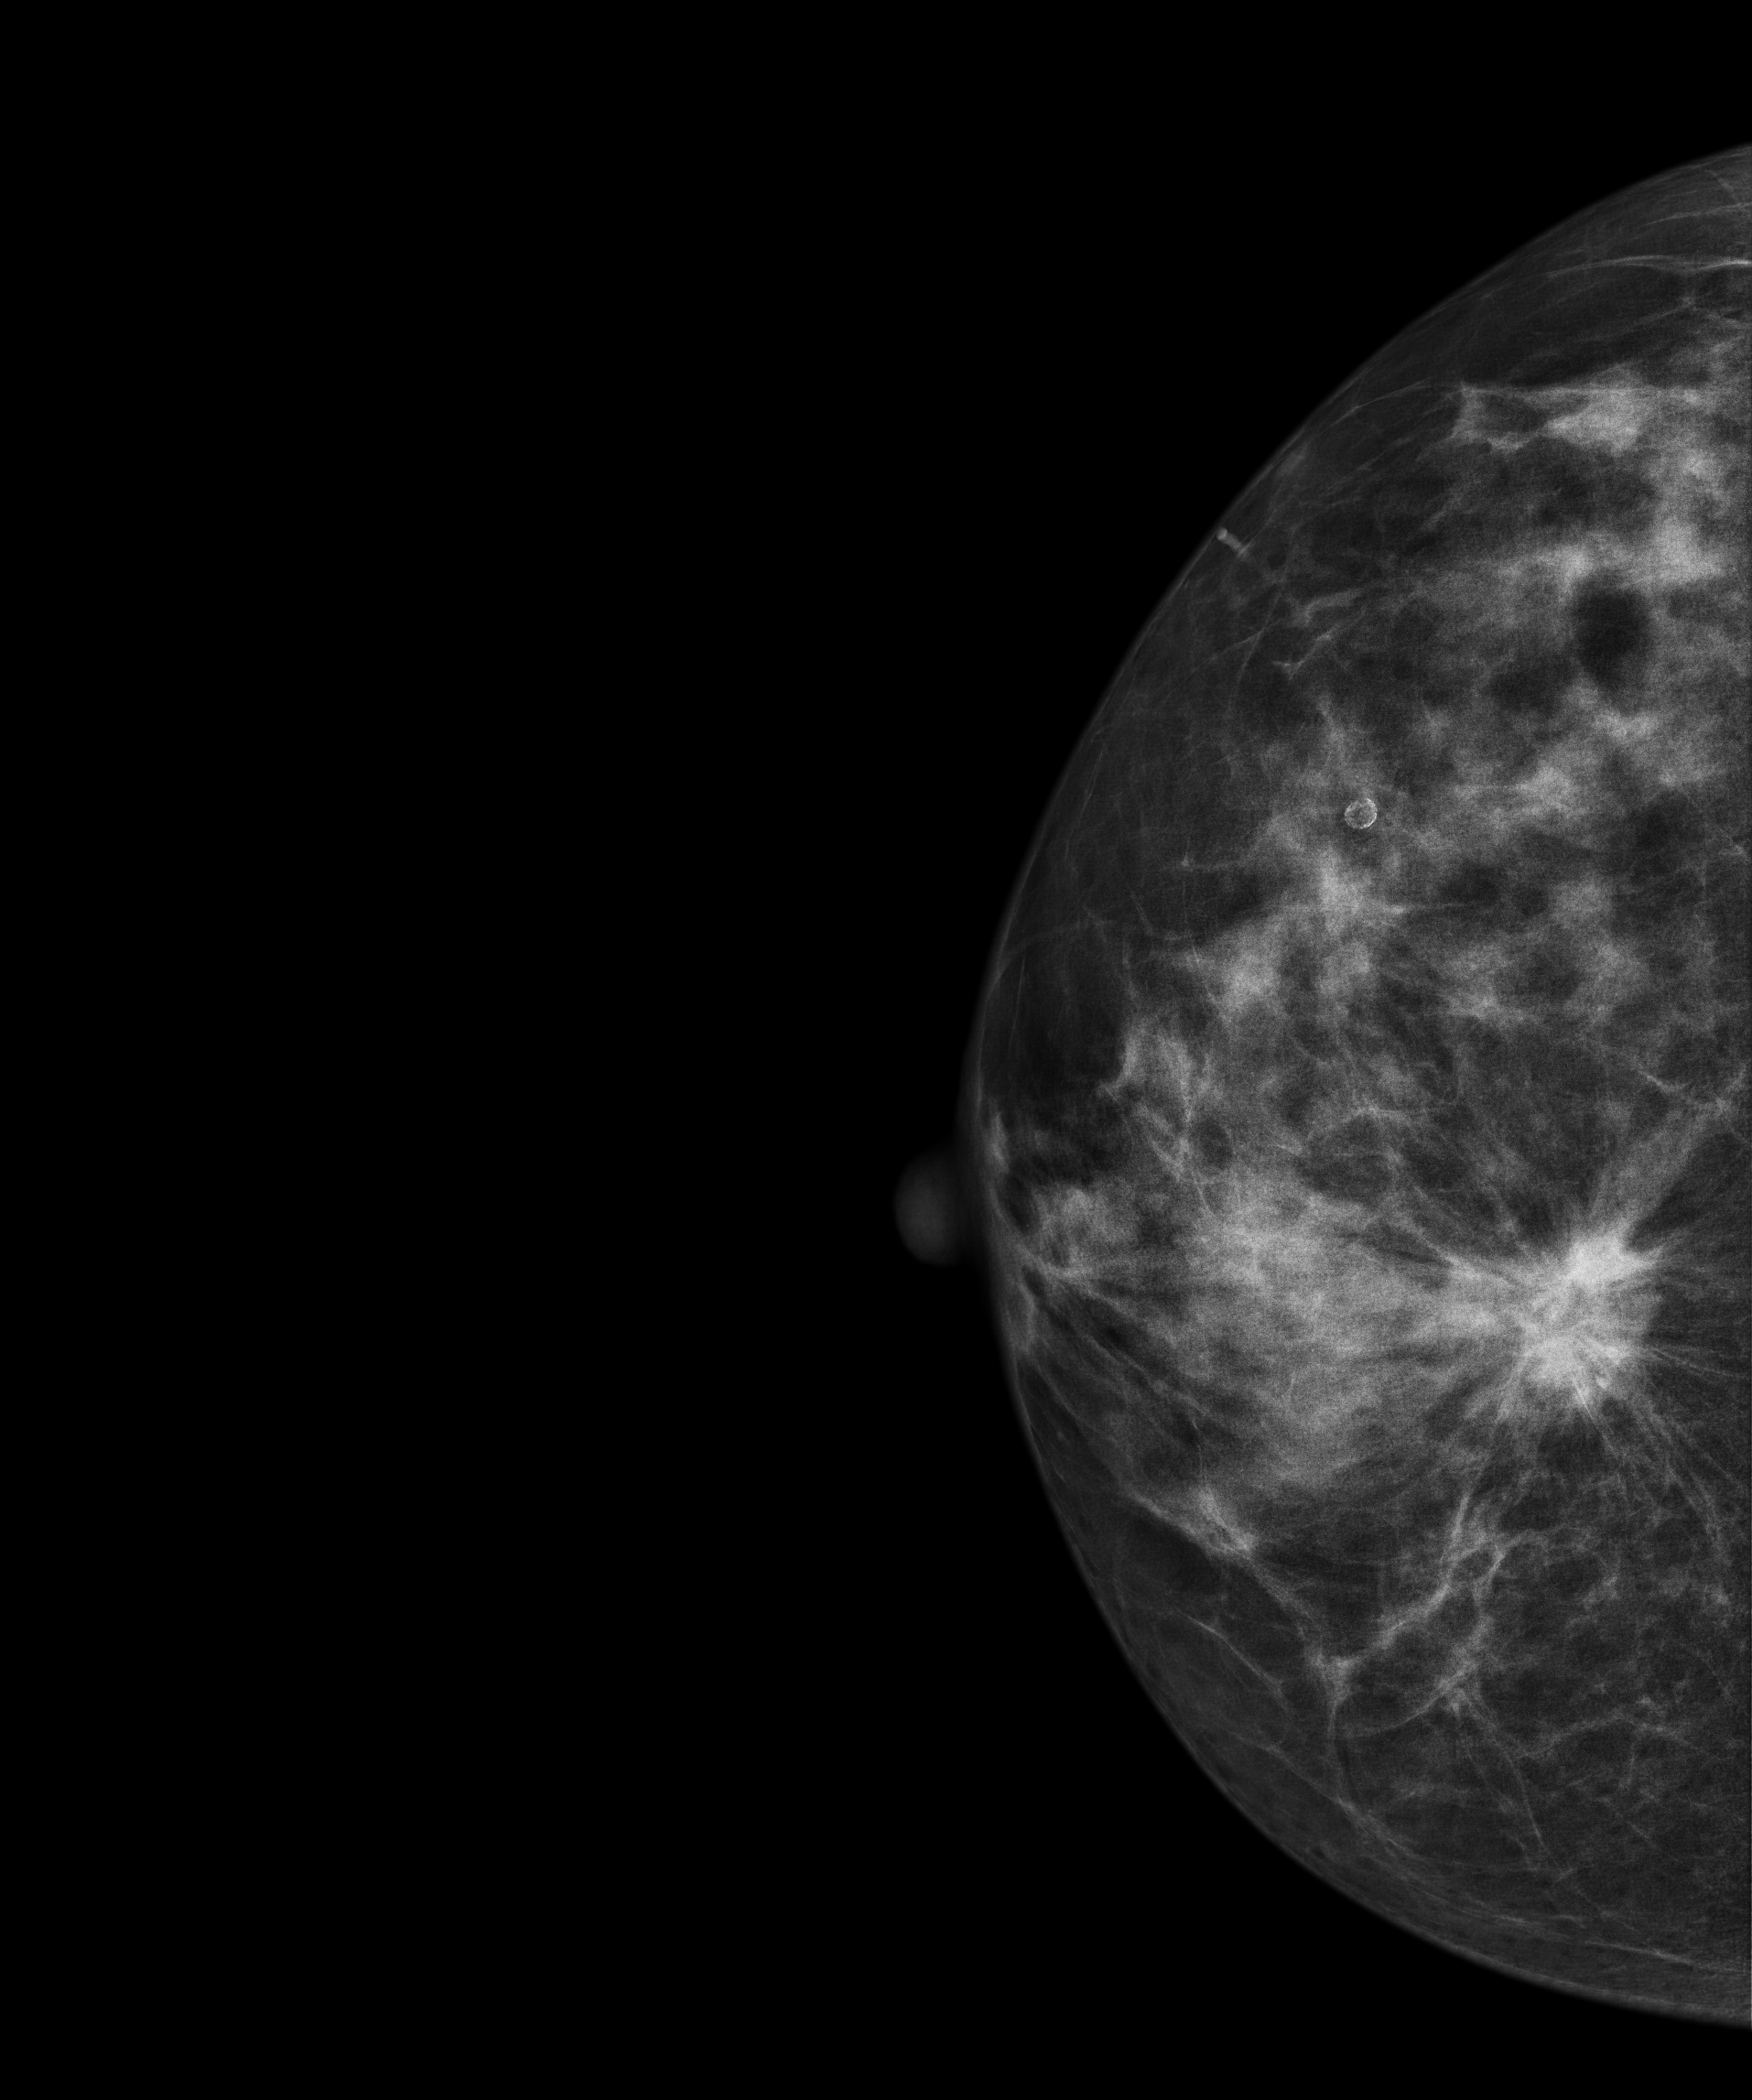
Digital mammography. Right breast, cranio-caudal projection. 56 y/o patient.
This breast has a mass, biopsy-confirmed malignant. Molecular subtype: luminal B.